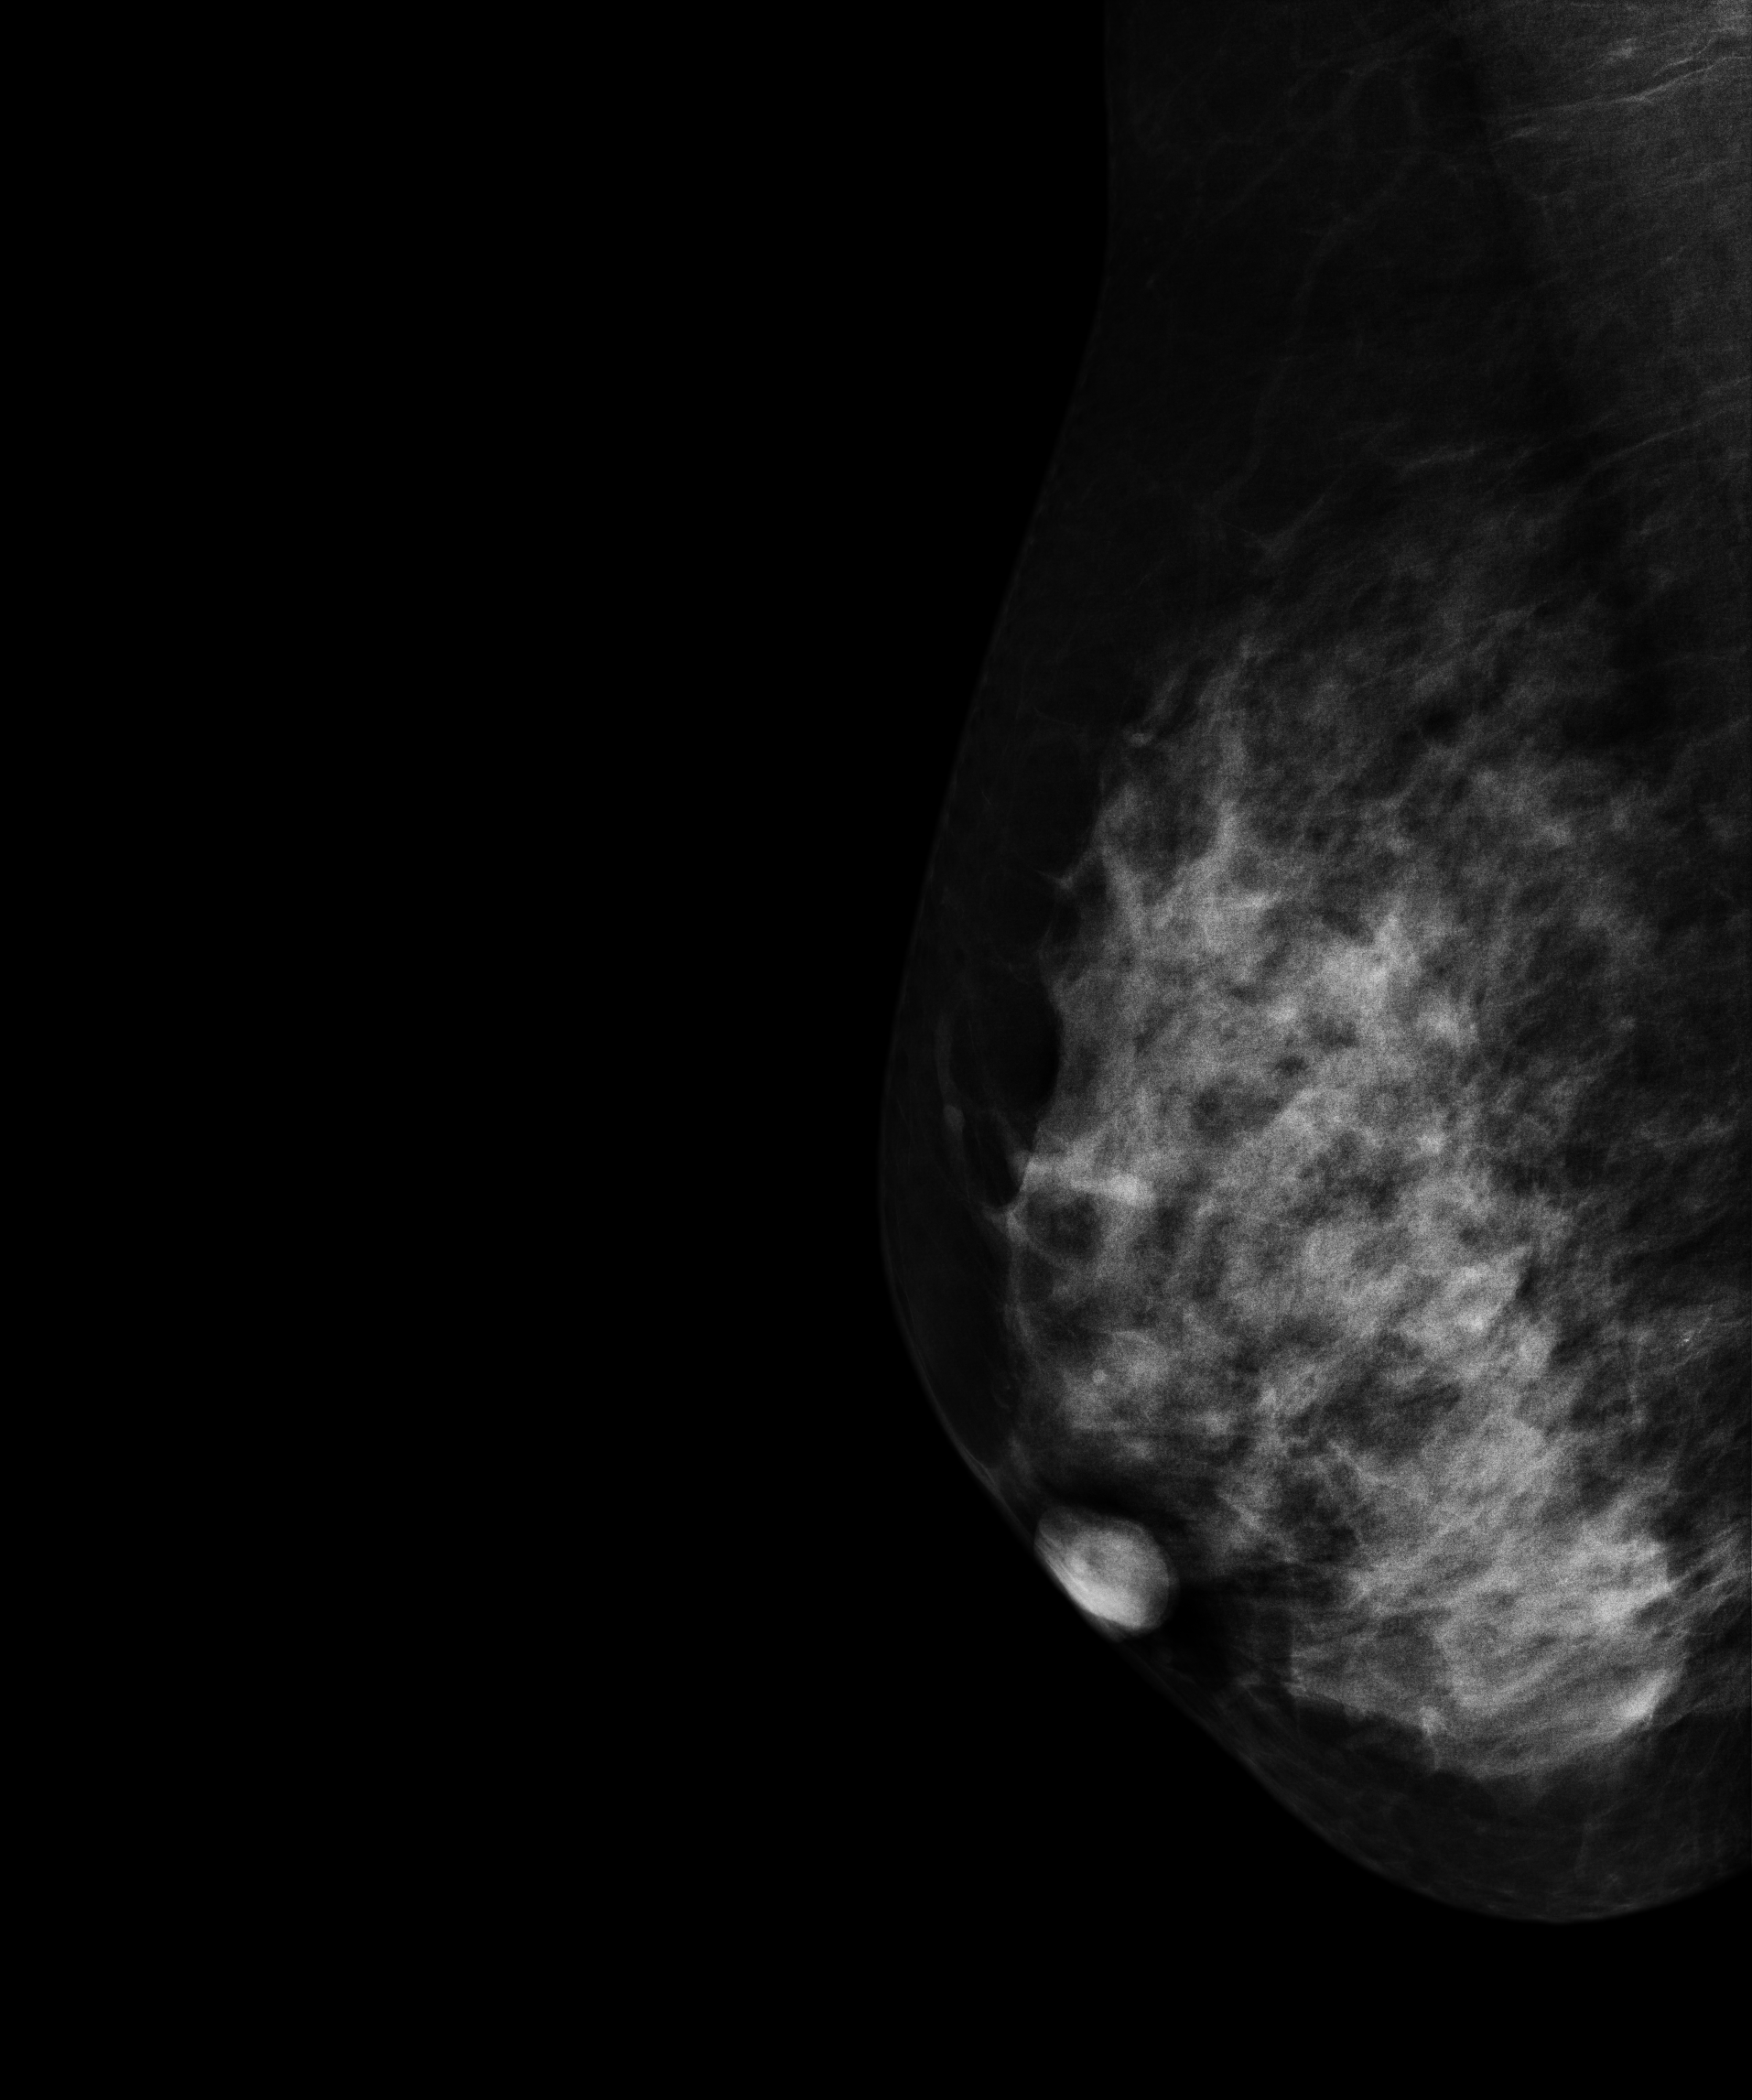
Right-breast mammogram, MLO. 56-year-old patient.
Contralateral breast — no documented abnormality on this side.